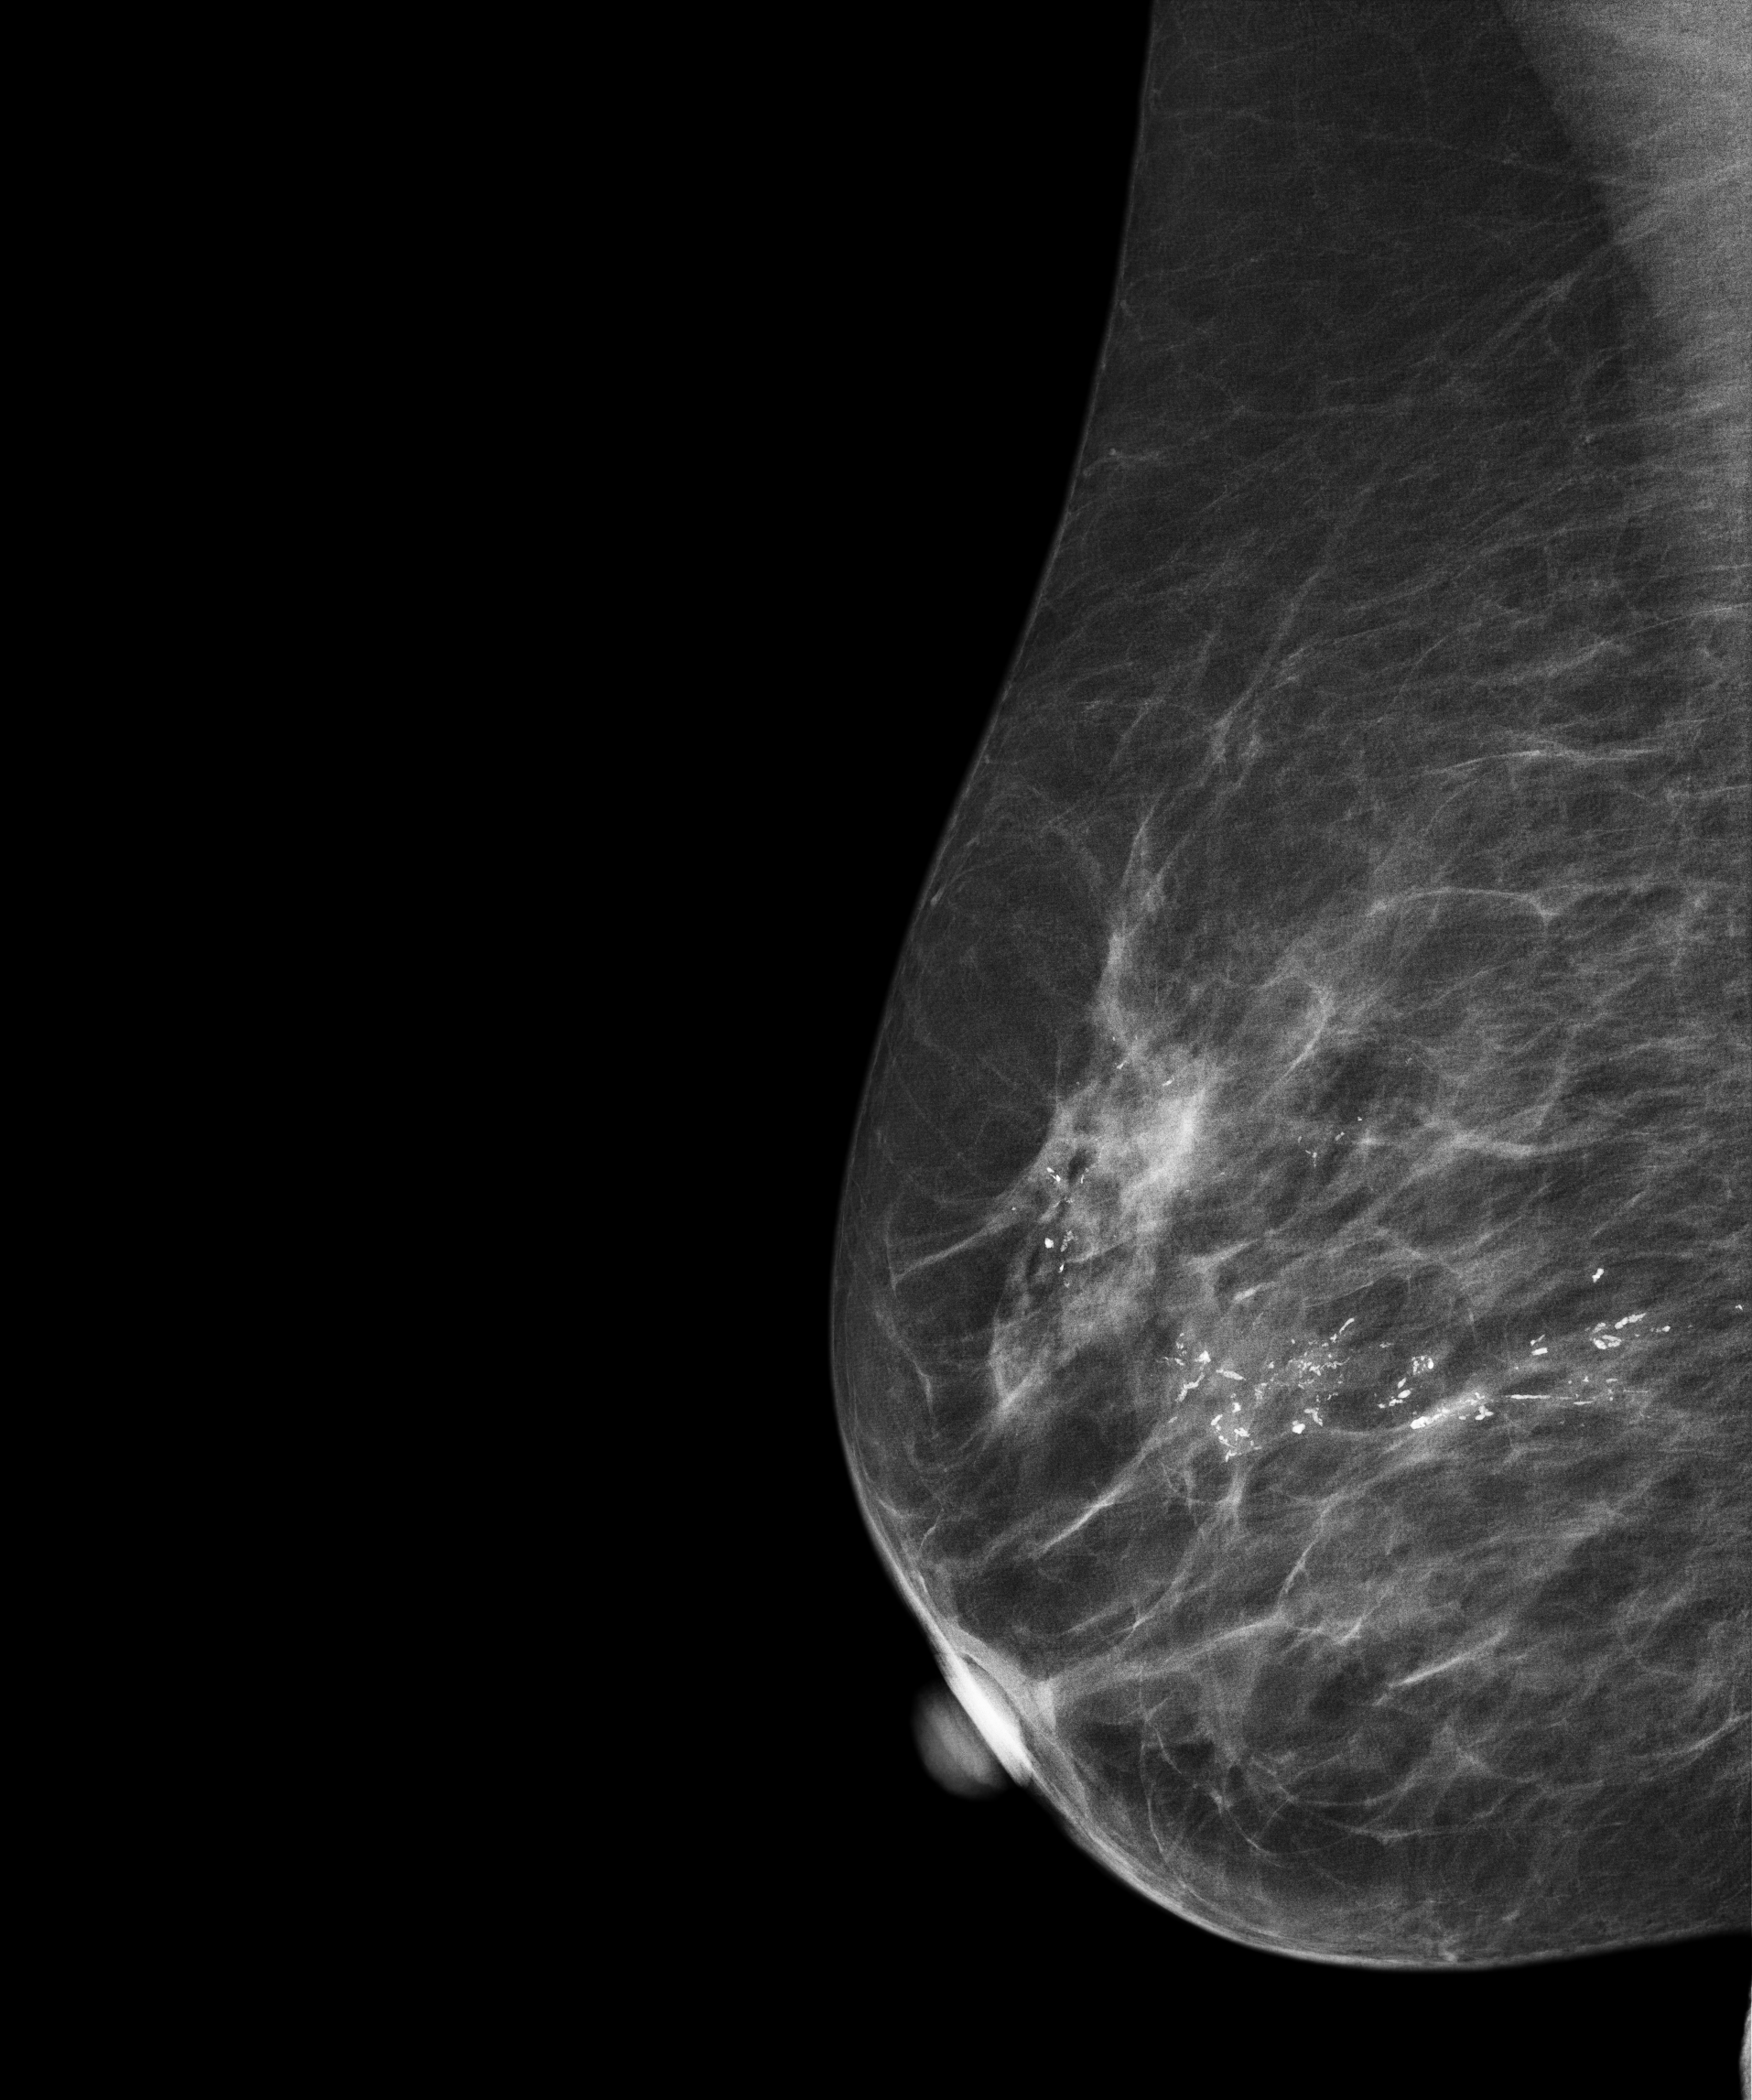
Digital mammography. Right breast, MLO projection. 58-year-old patient.
This breast has a mass and calcifications, histologically confirmed malignant.